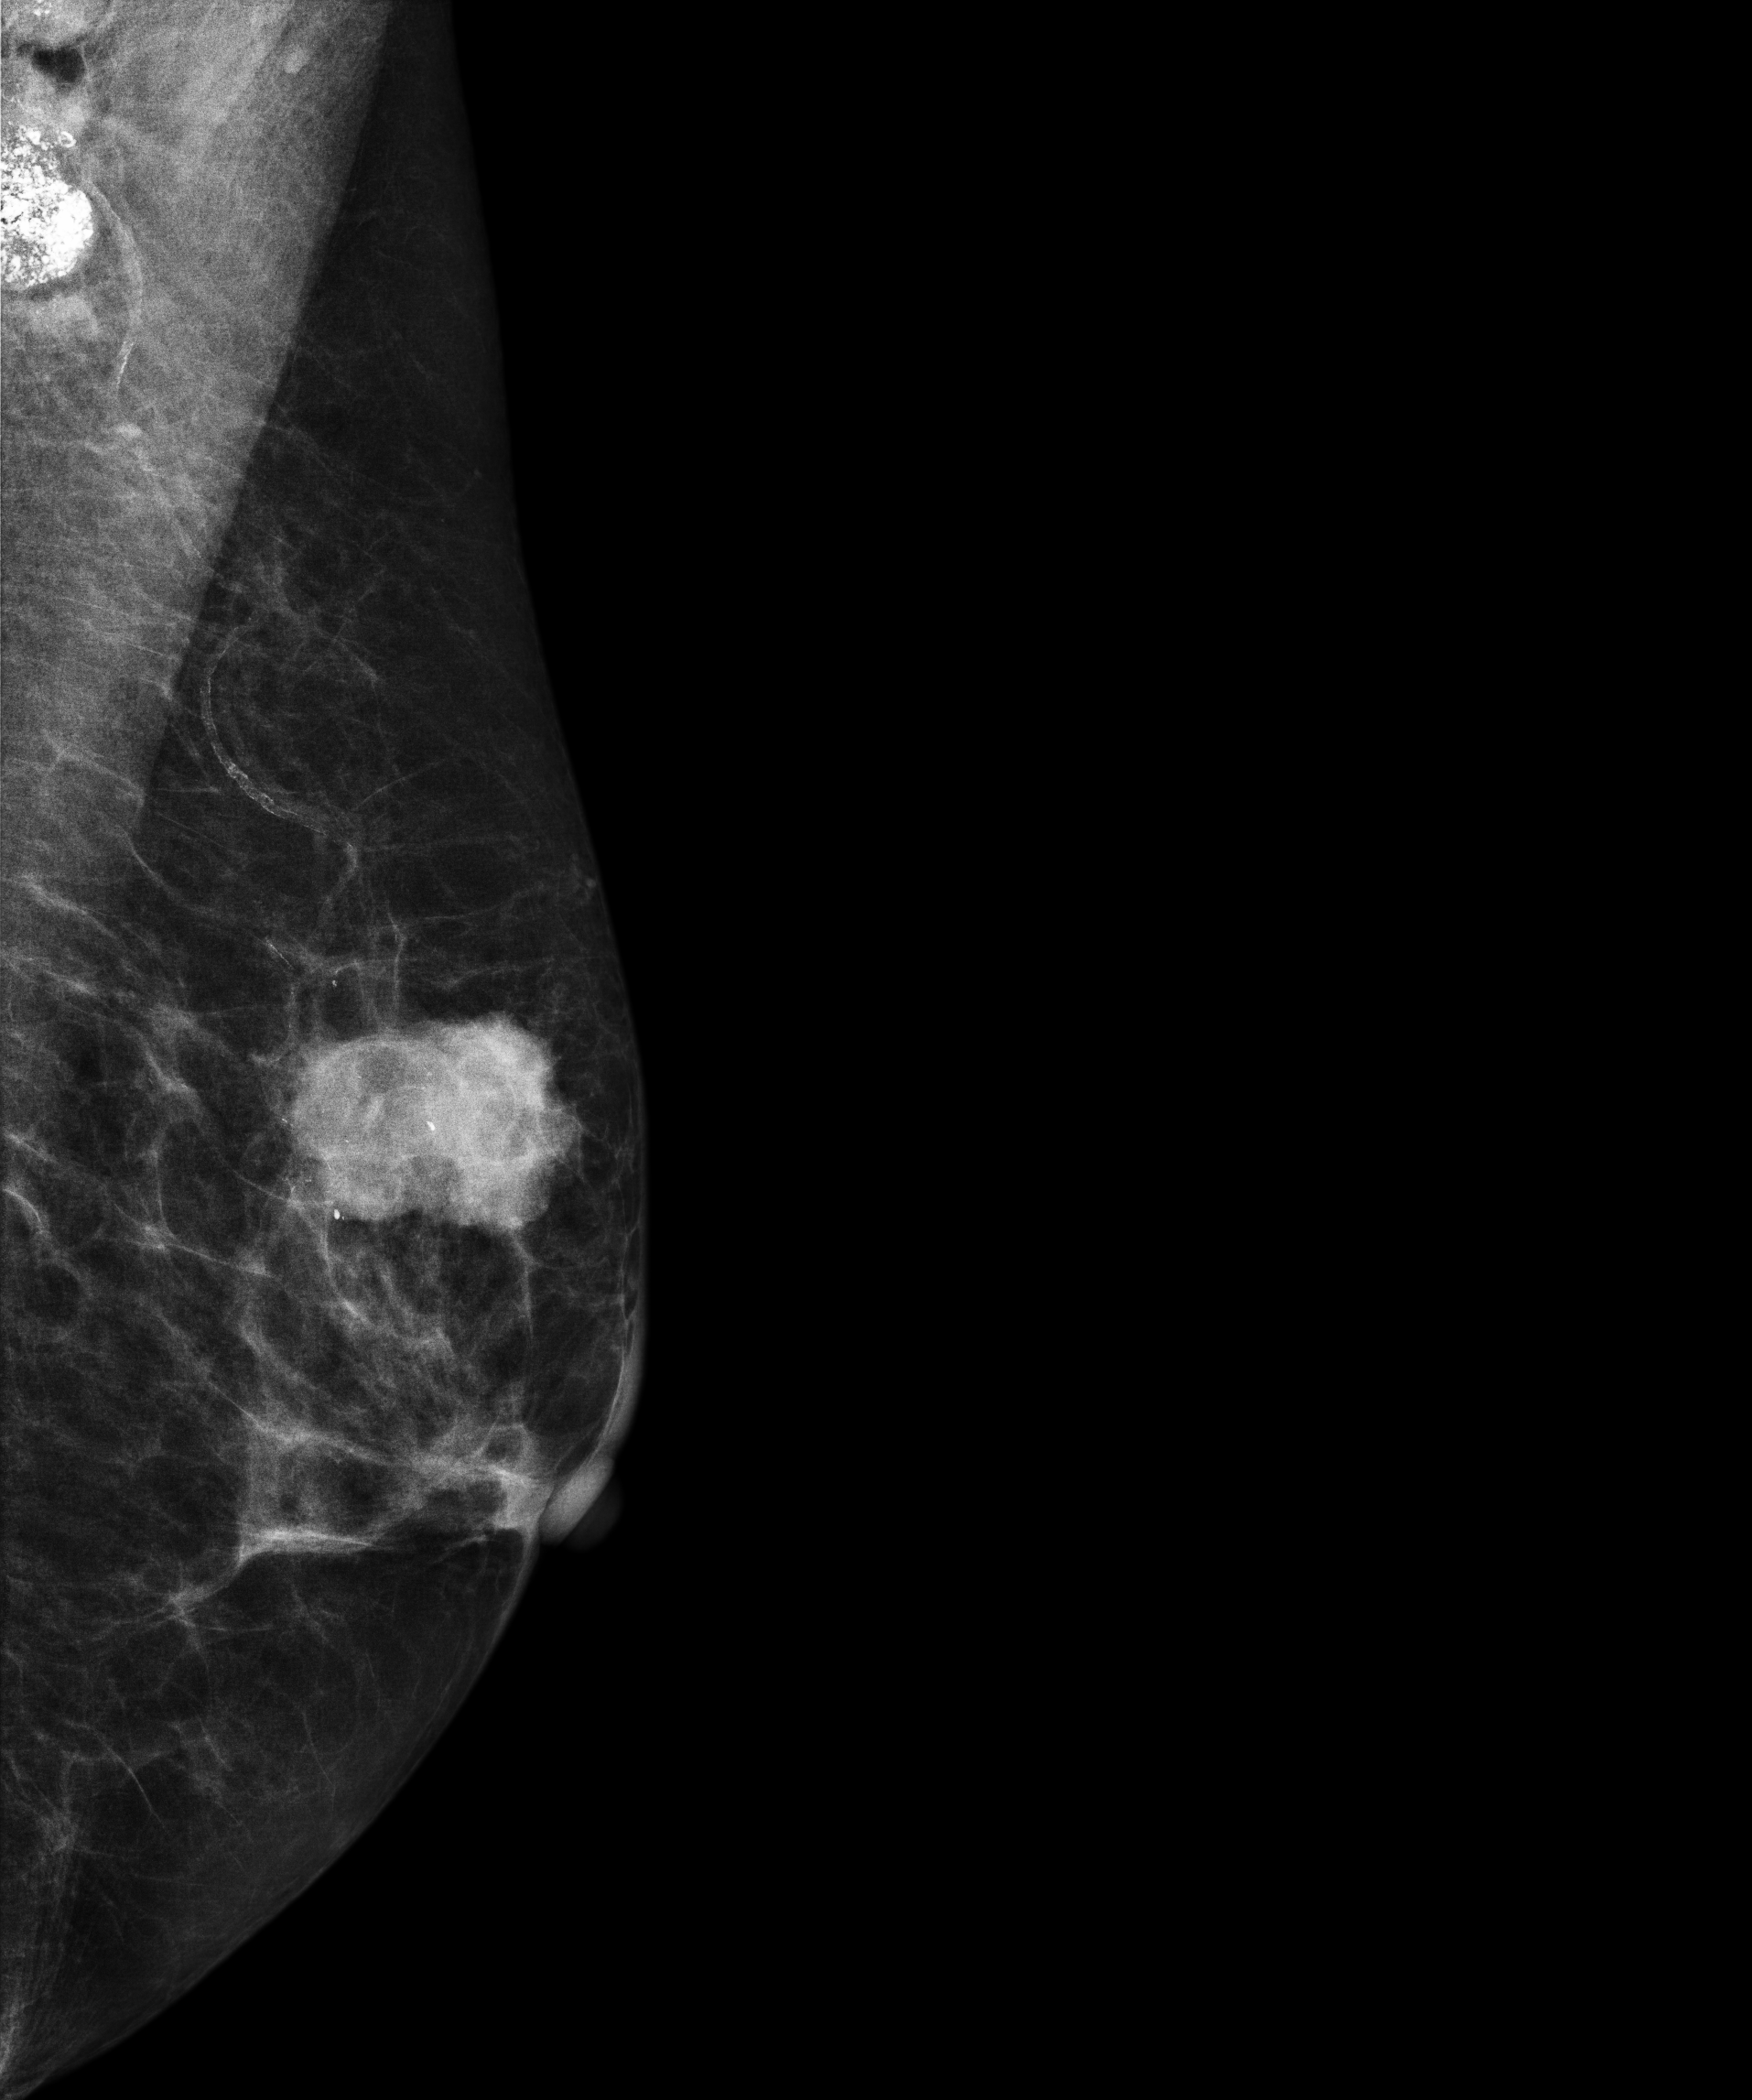
Digital mammography. Left breast, MLO projection. 60-year-old patient.
This breast has a mass and calcifications, biopsy-confirmed malignant.